MLO mammogram of the right breast. 45-year-old patient.
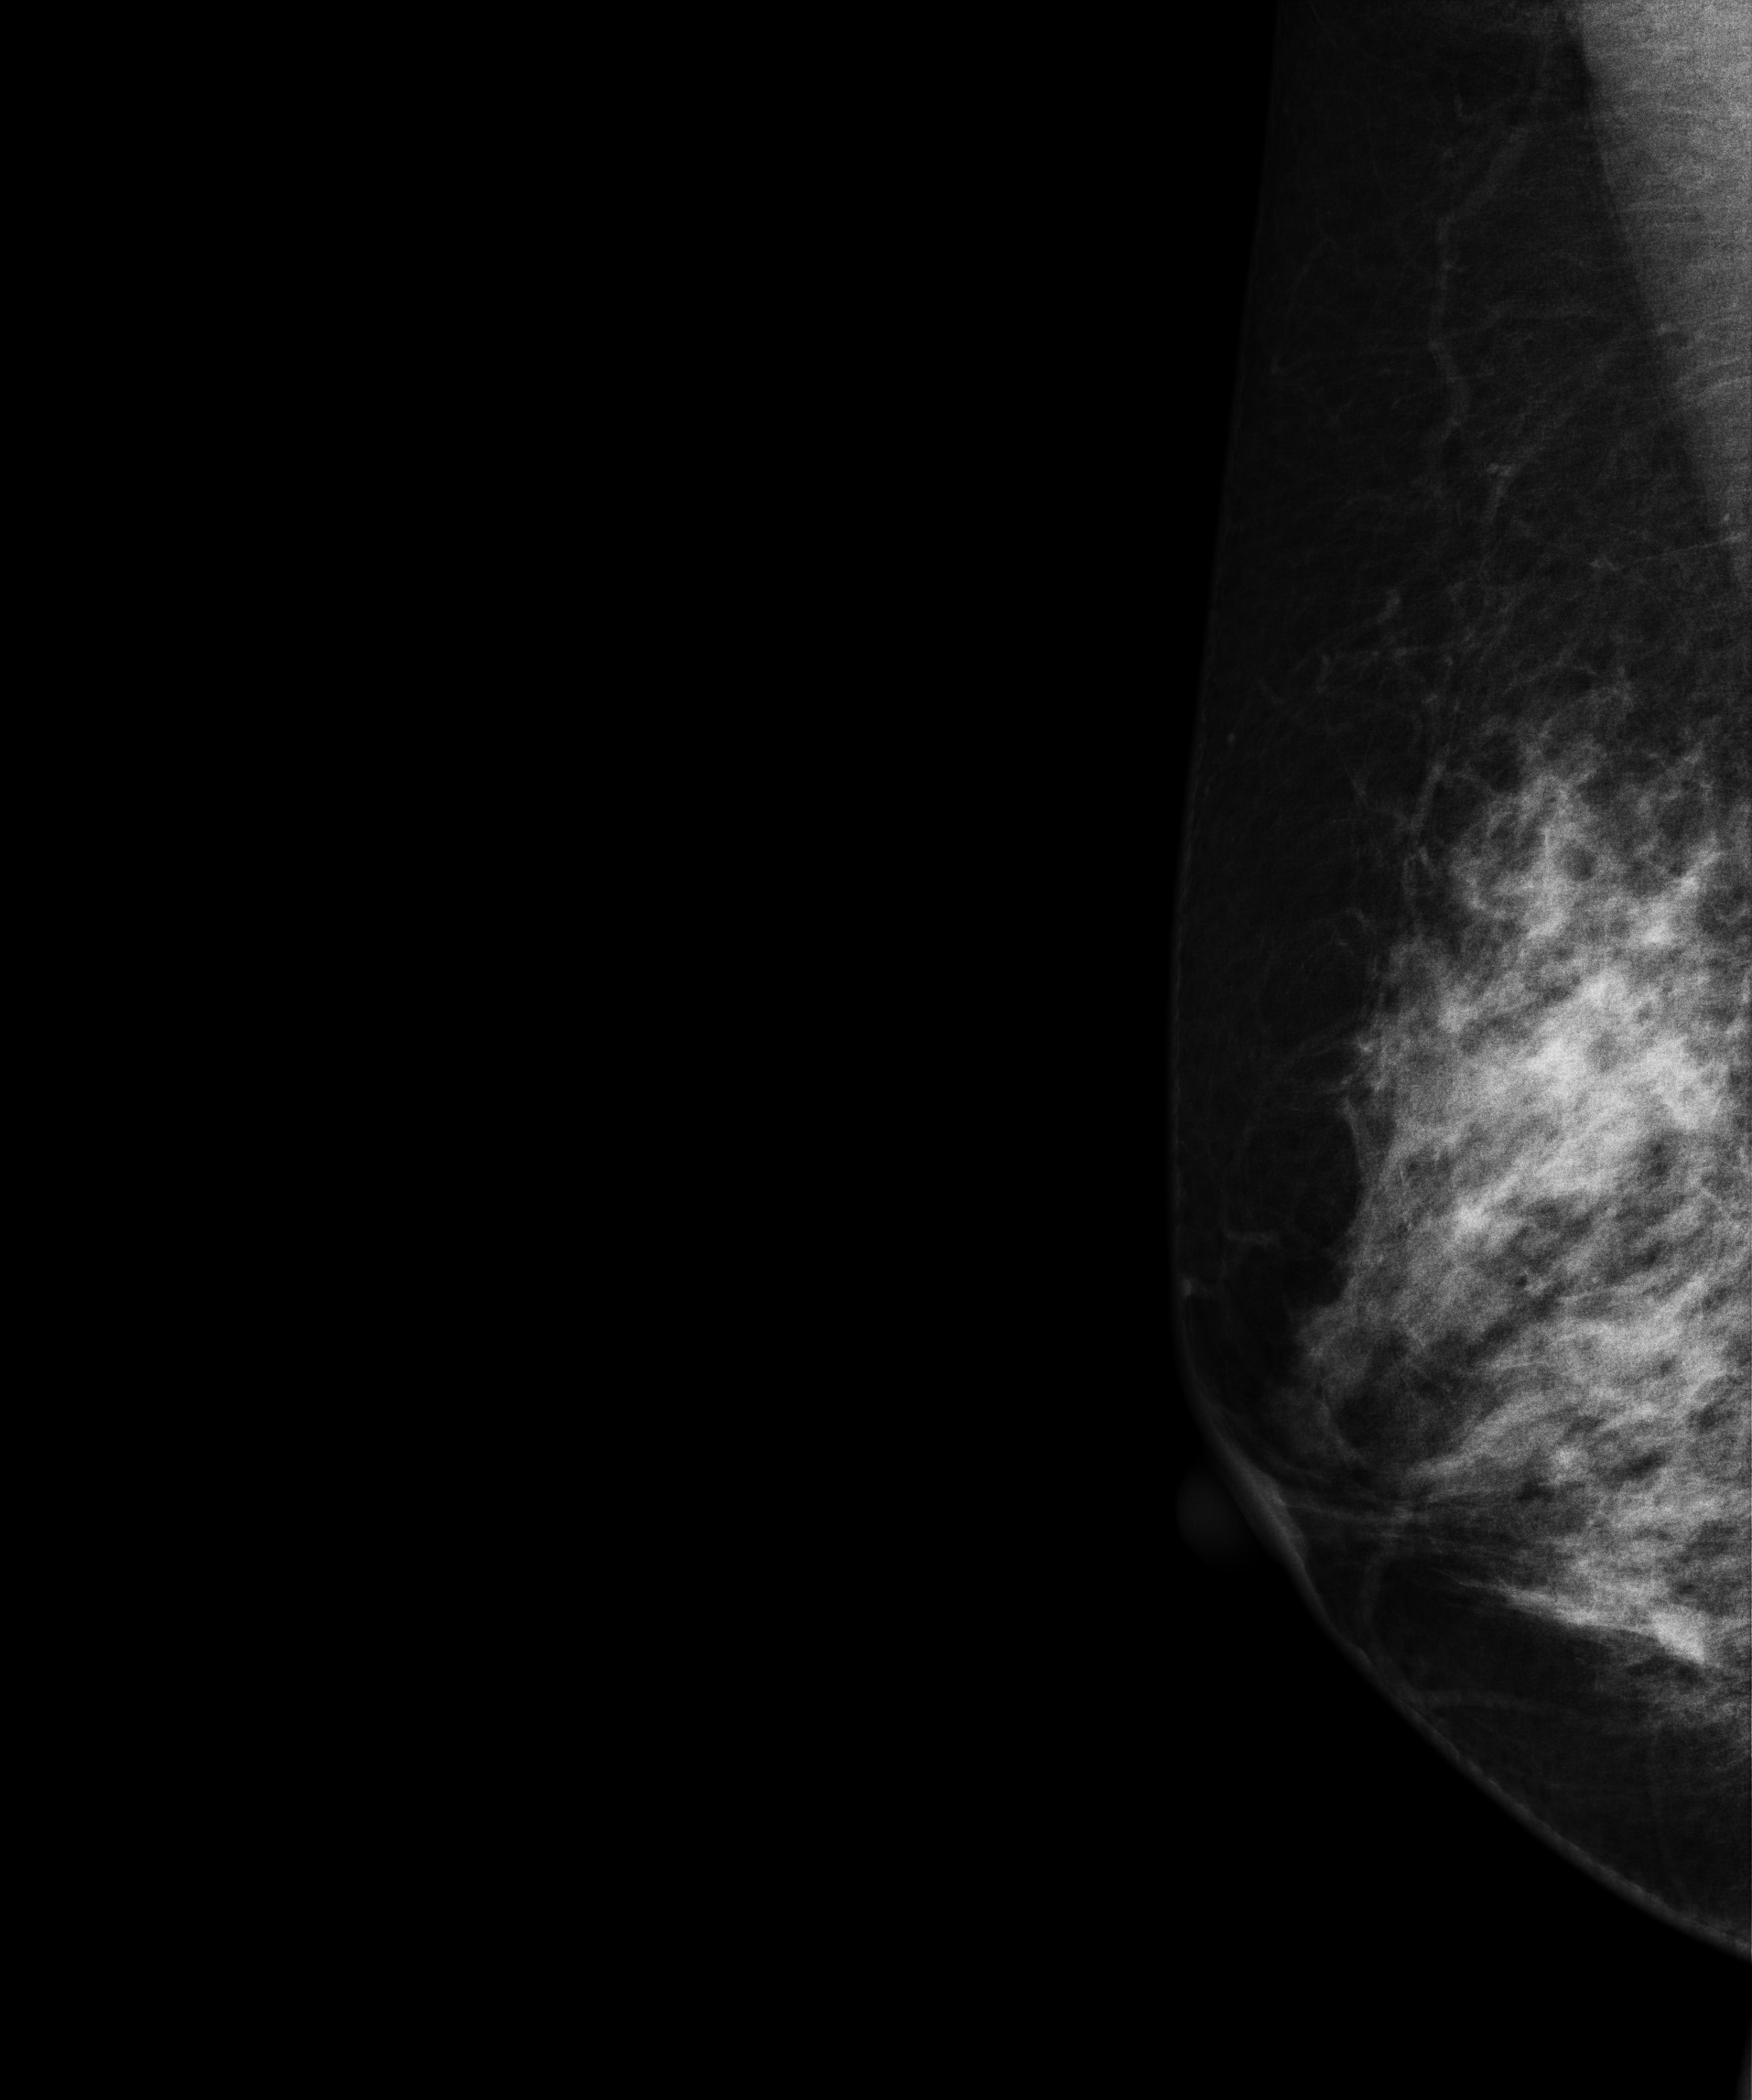
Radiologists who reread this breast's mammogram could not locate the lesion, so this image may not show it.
This breast has a mass, pathology-confirmed malignant.